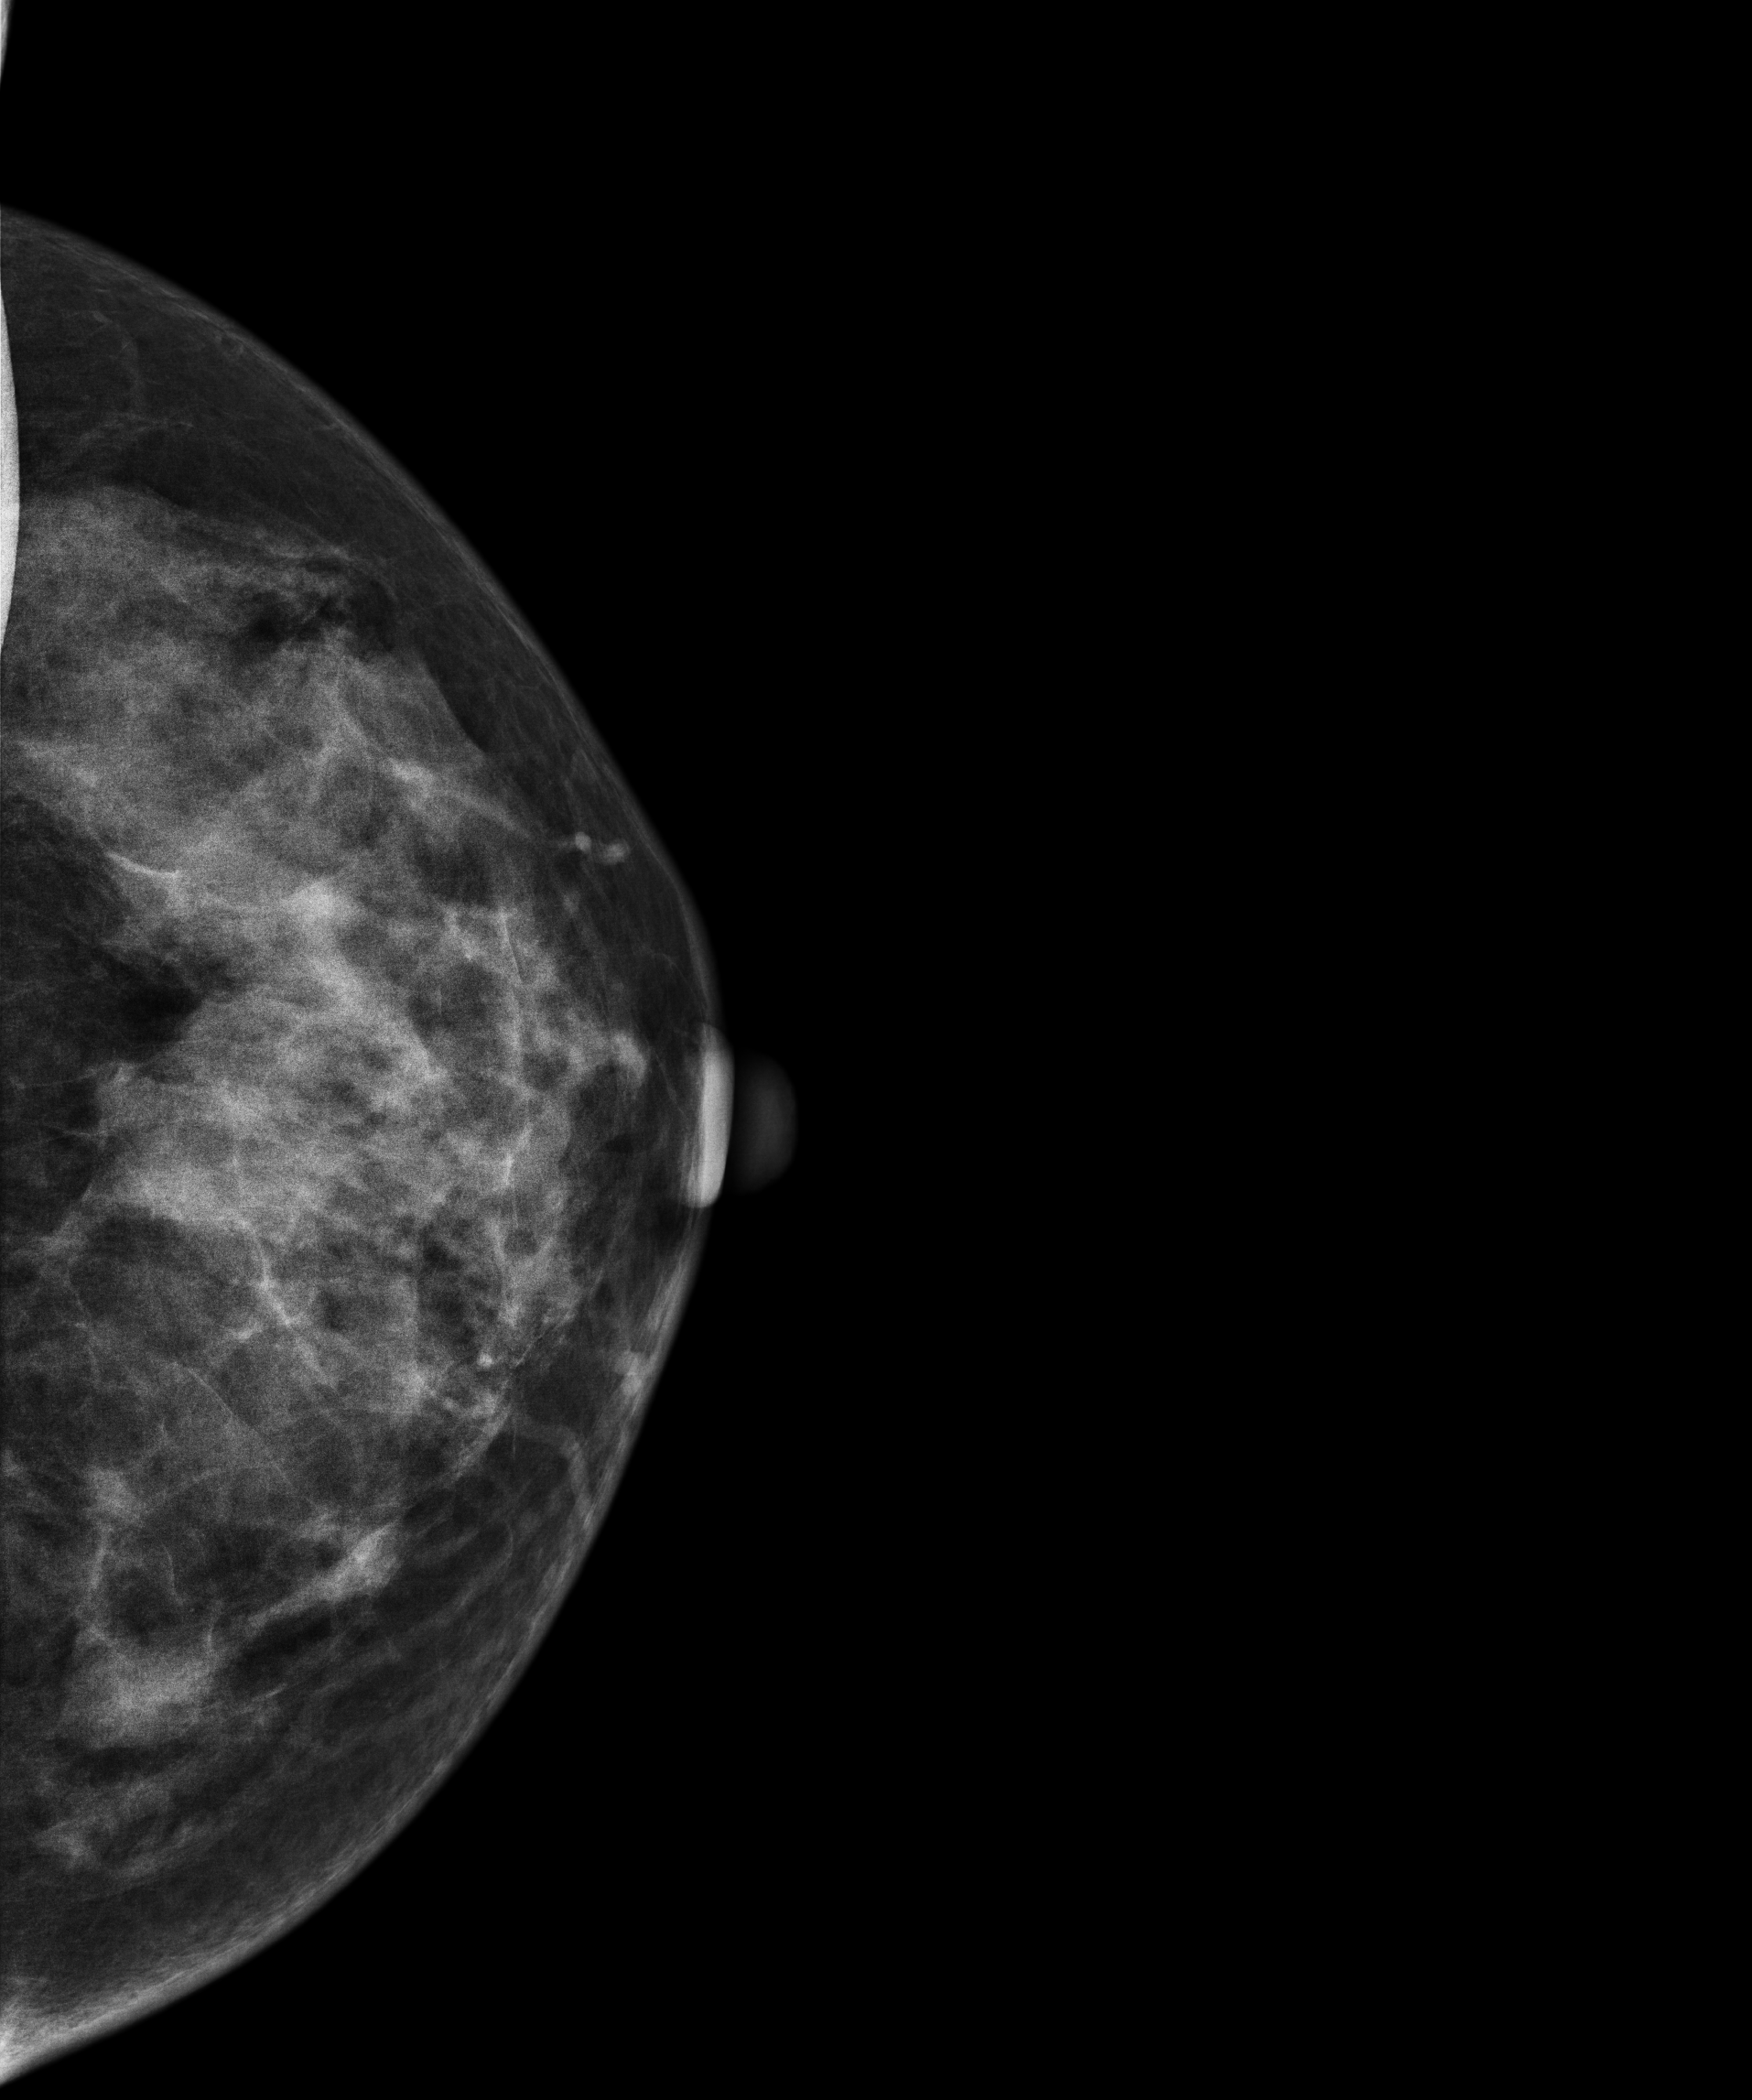
Mammogram — left CC. 42 y/o patient.
Contralateral breast — no documented abnormality on this side.